Right-breast mammogram, medio-lateral oblique. 50 y/o patient.
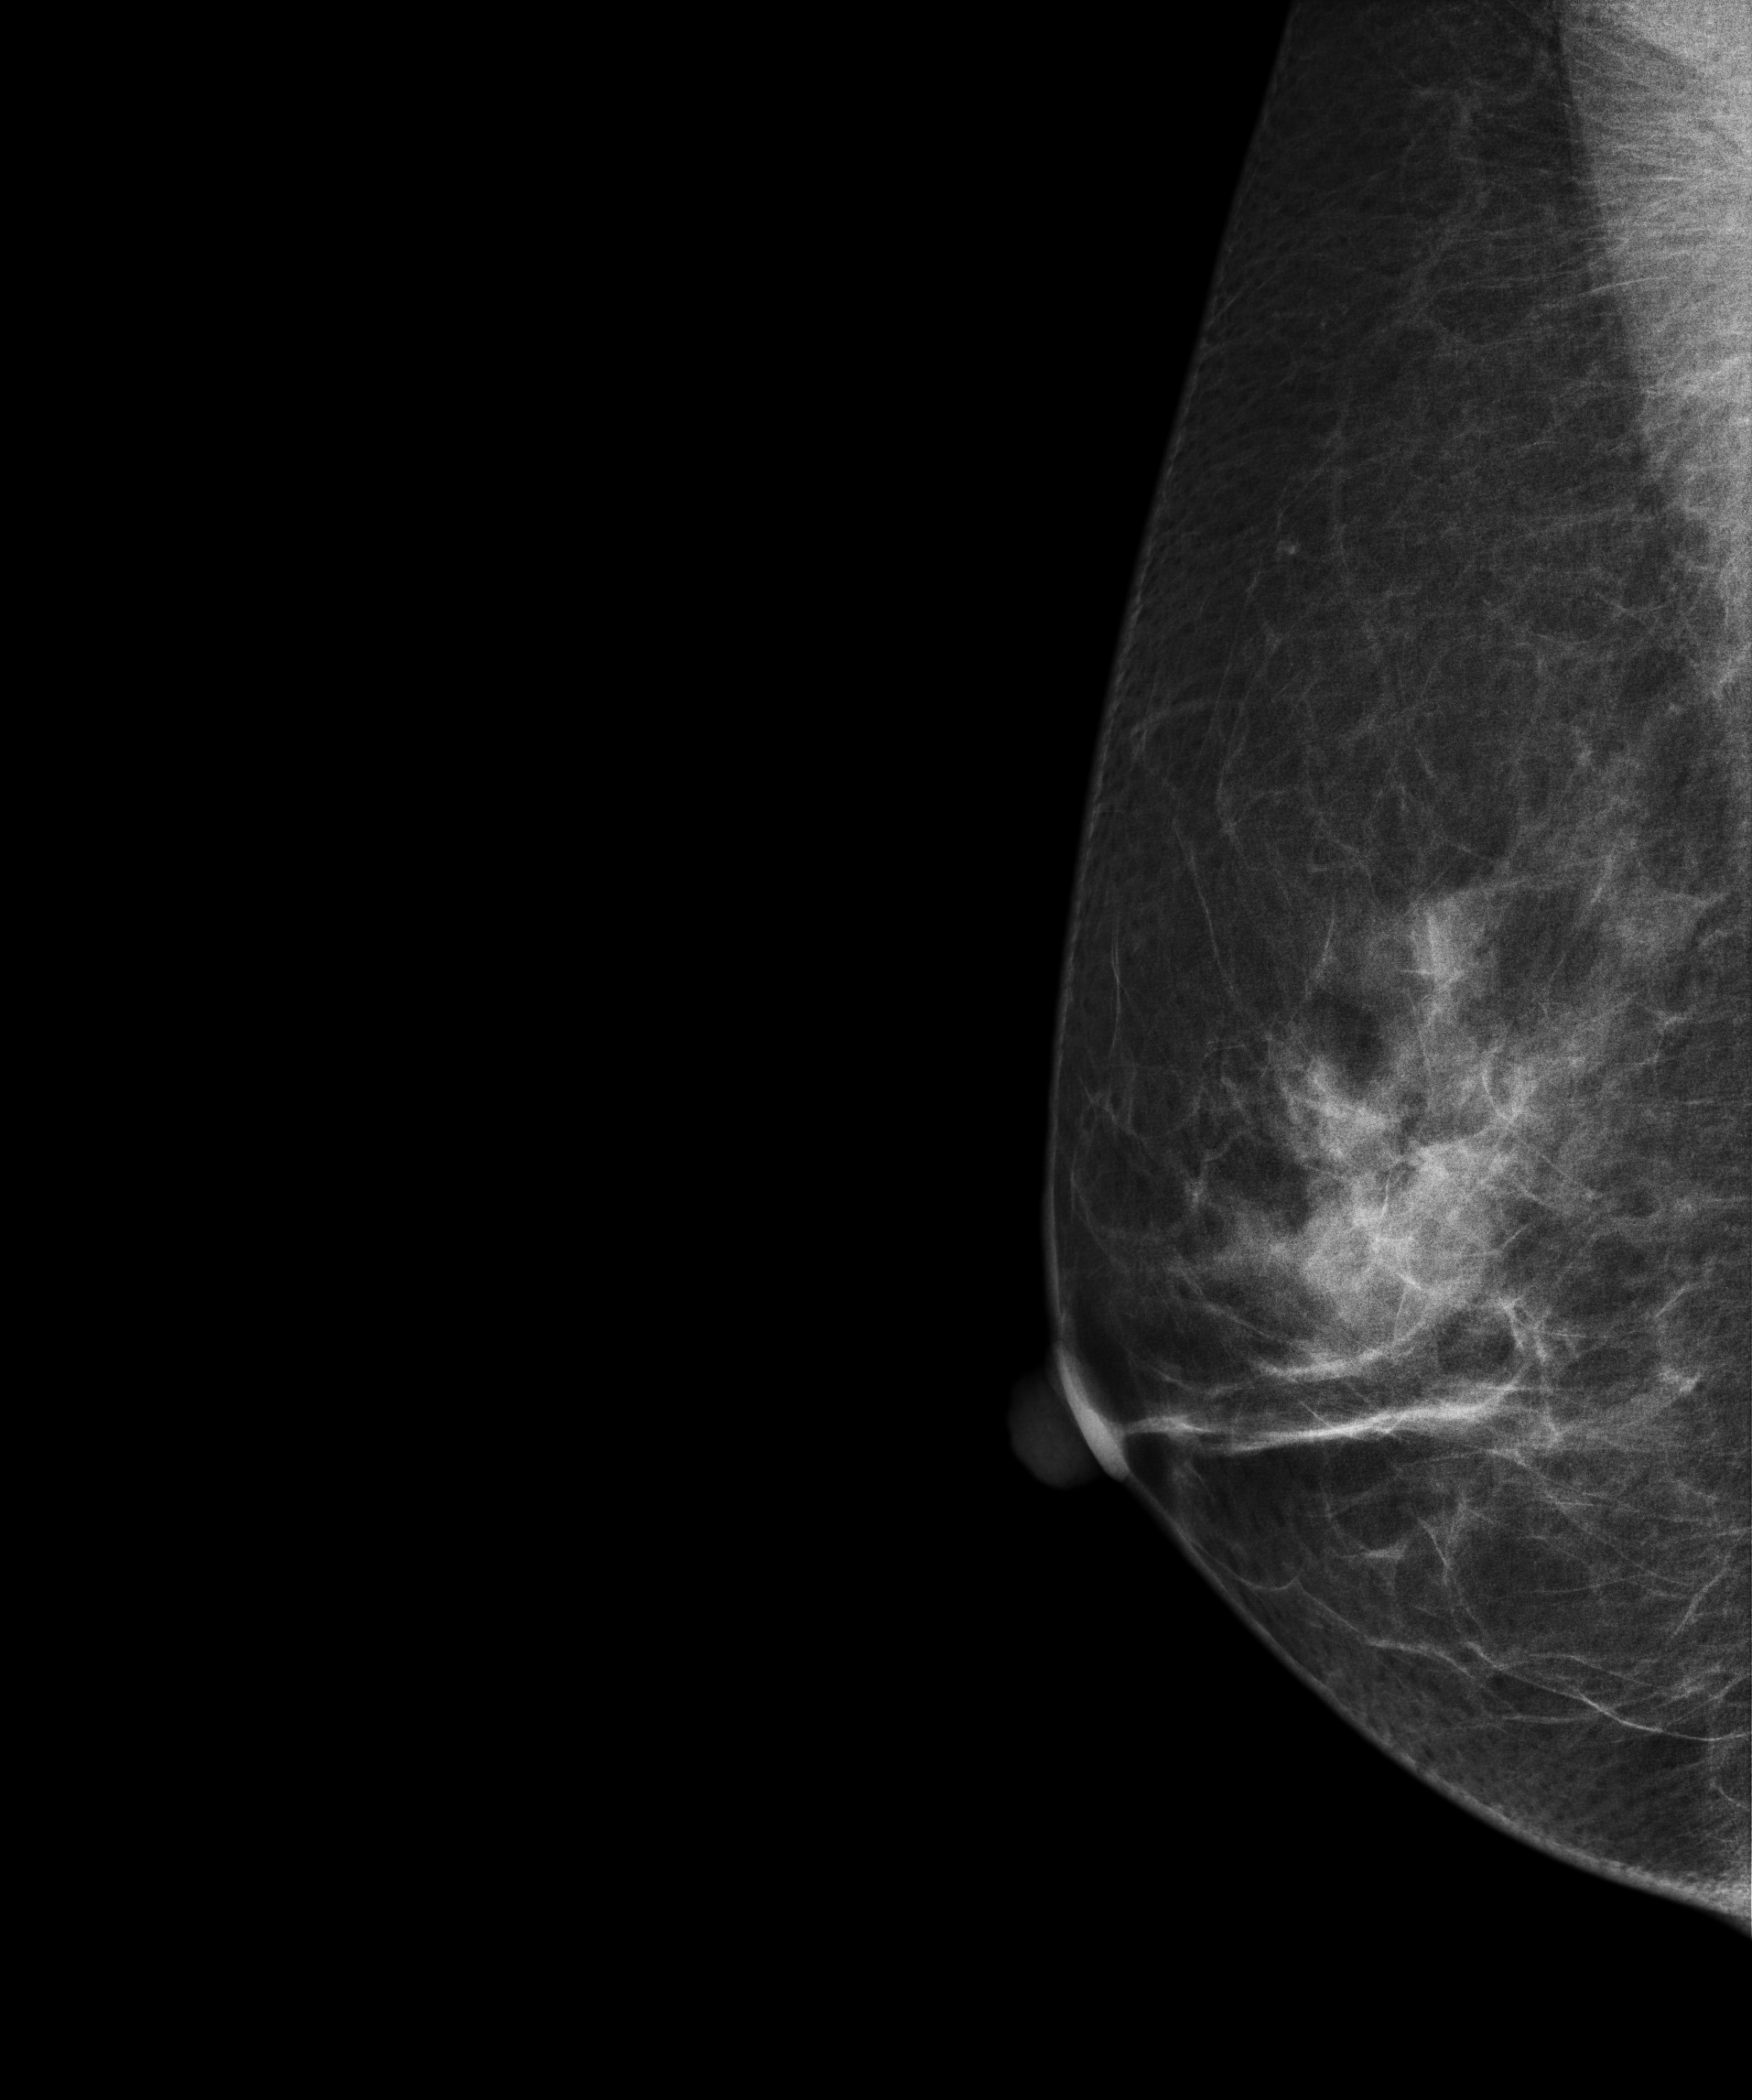
Contralateral breast — no documented abnormality on this side.